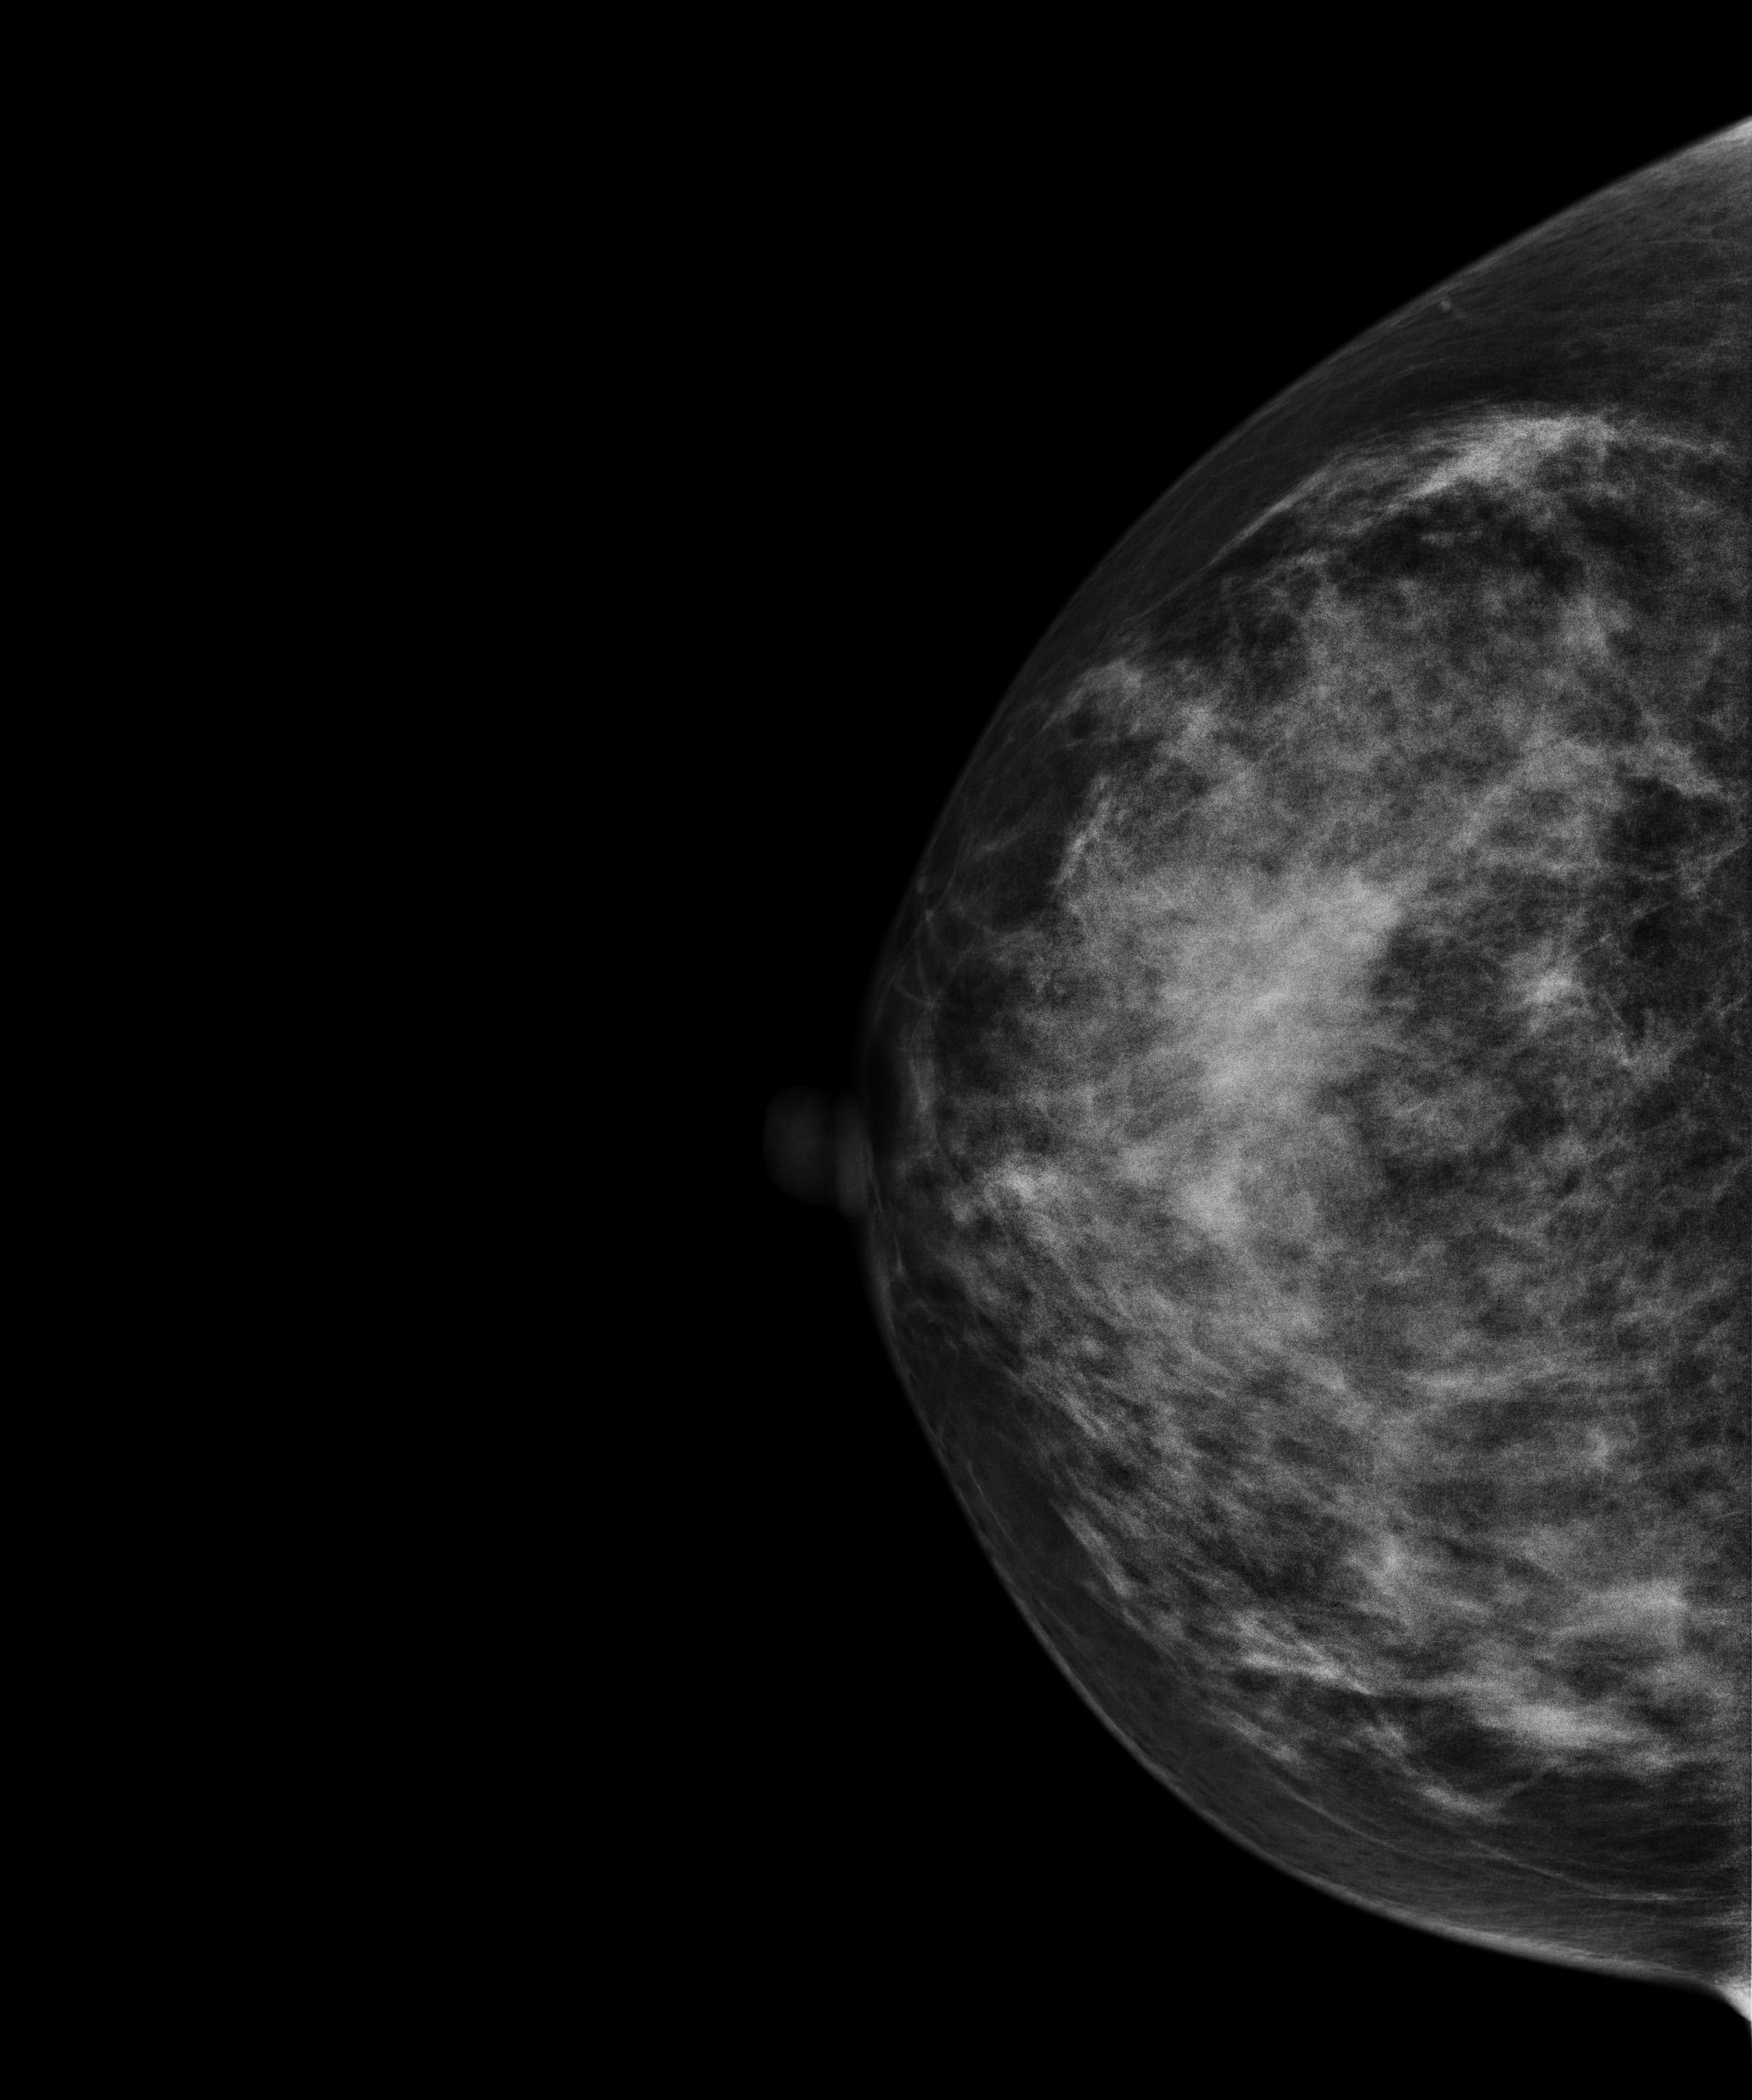
Digital mammography. Right breast, cranio-caudal projection. 50-year-old patient.
This breast has a mass, biopsy-confirmed malignant. Molecular subtype: HER2-enriched.